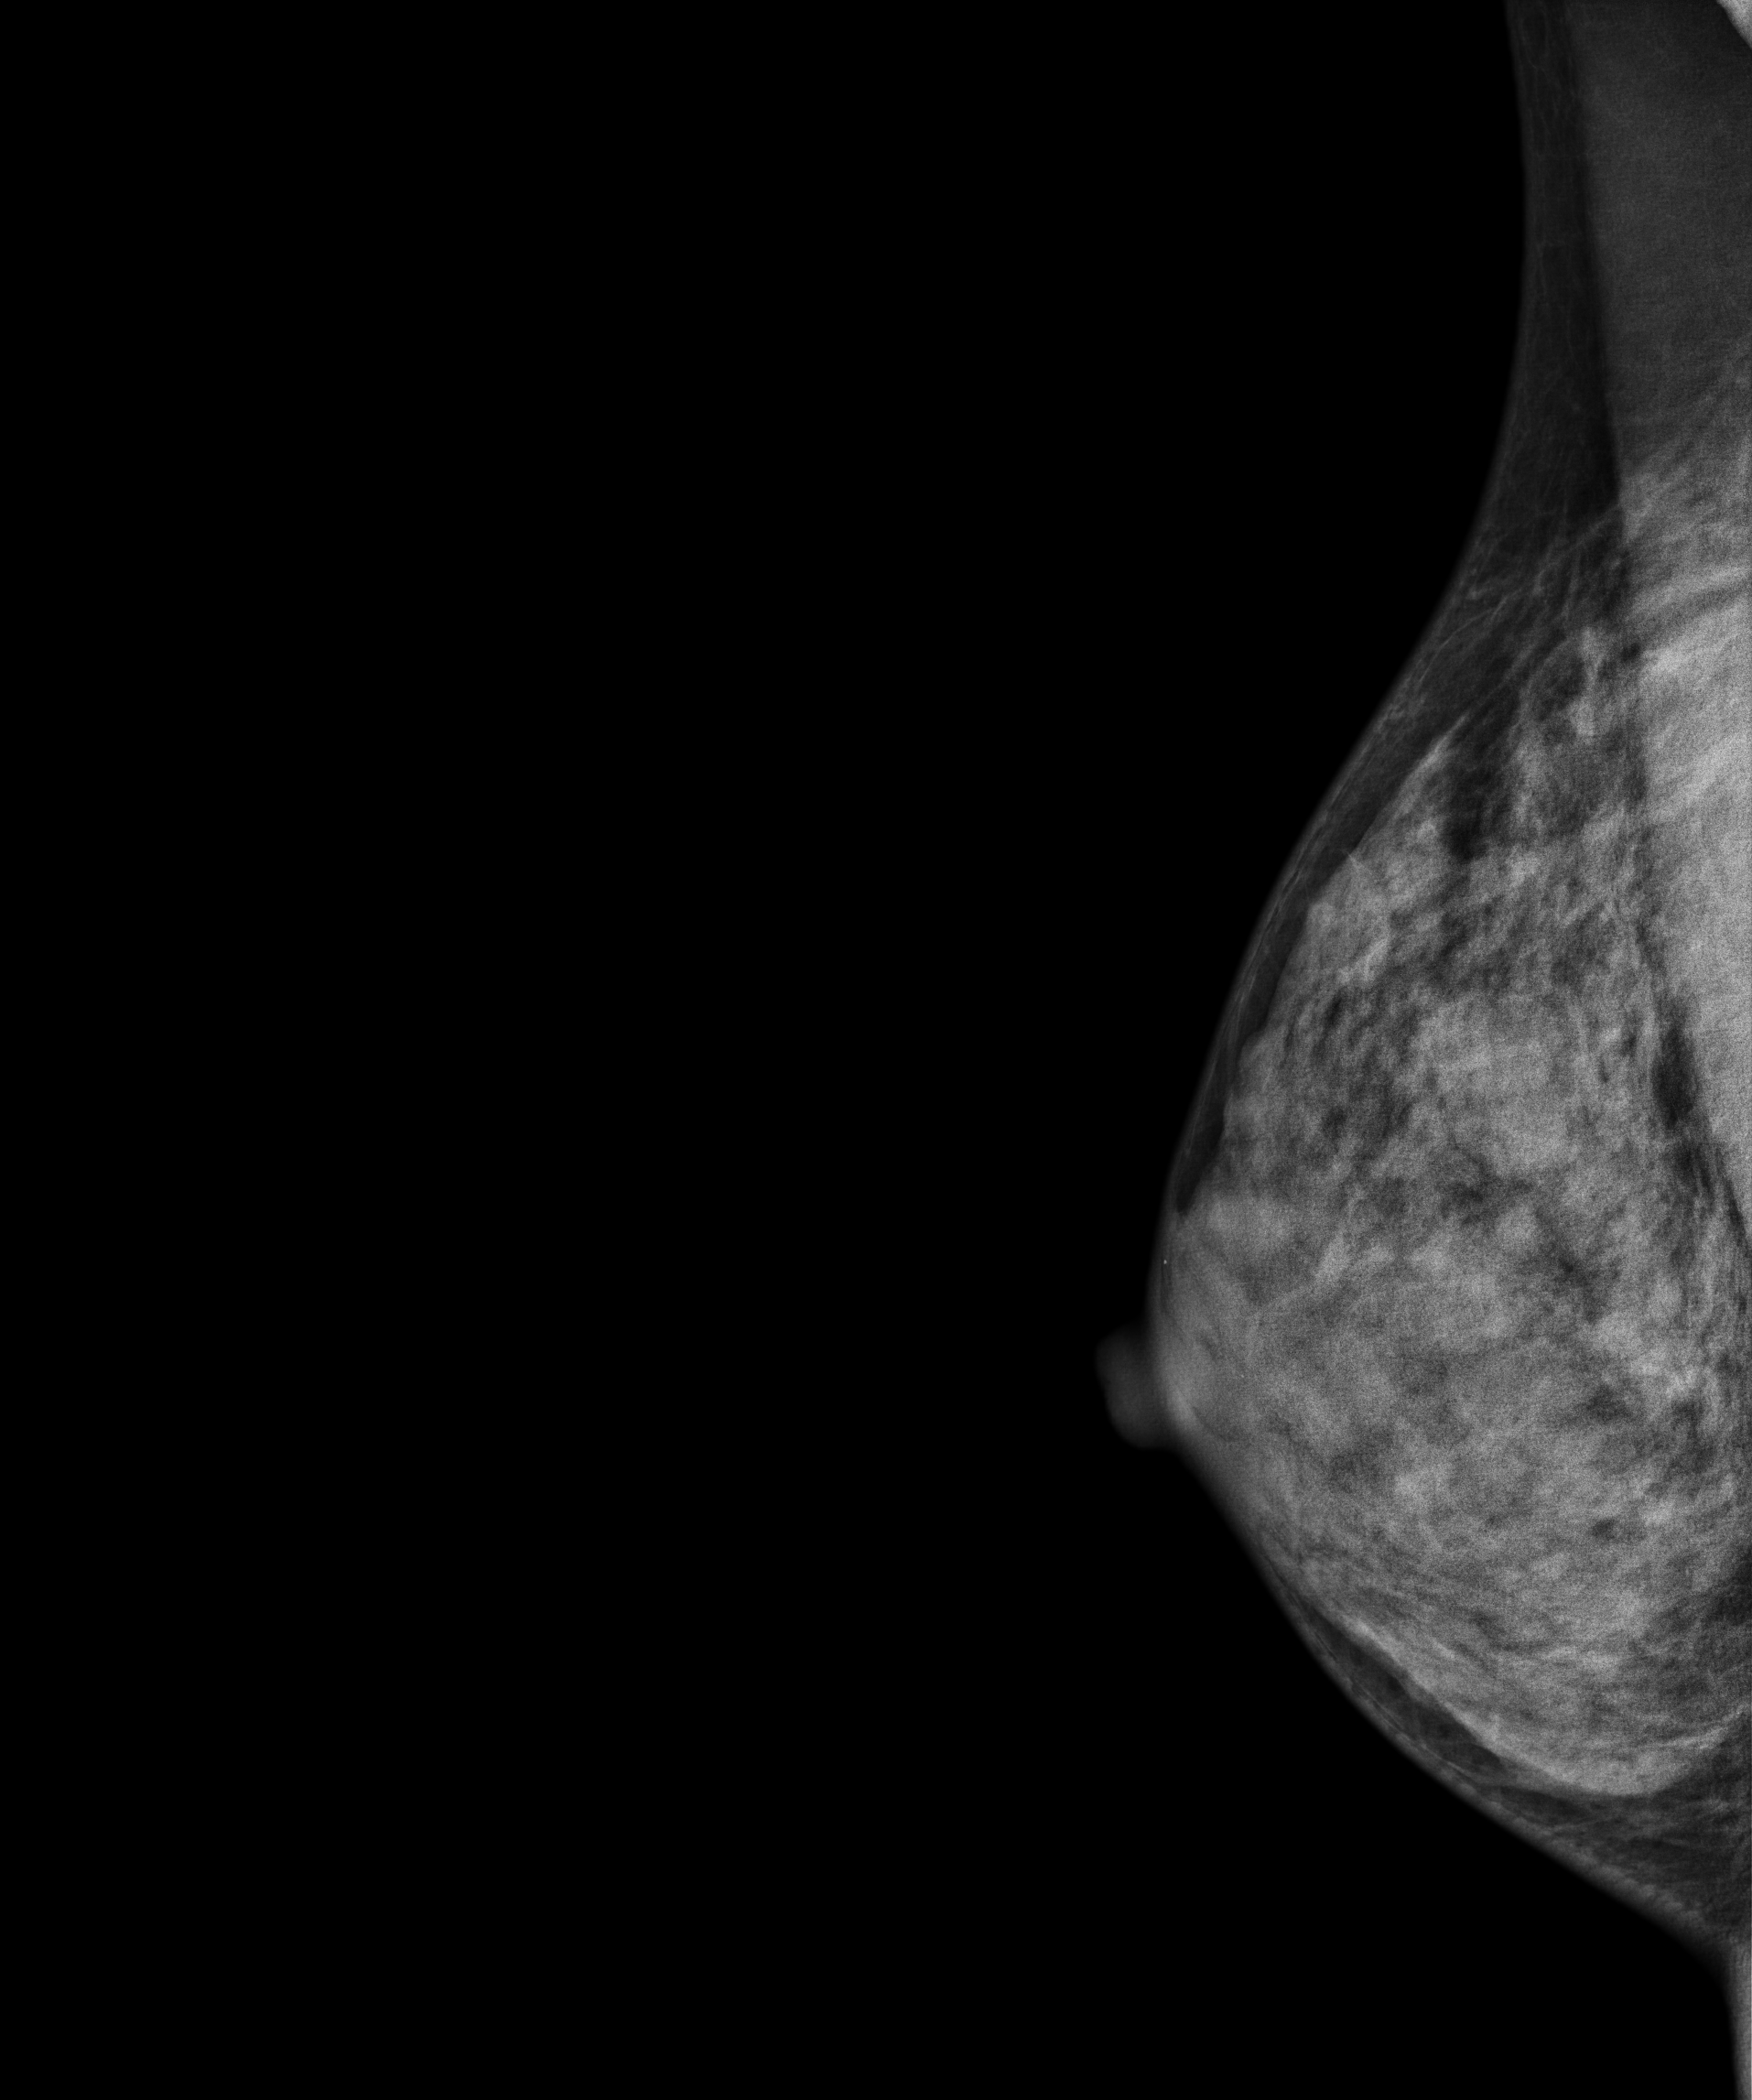
Right-breast mammogram, MLO. 31-year-old patient.
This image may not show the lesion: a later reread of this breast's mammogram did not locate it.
This breast has a mass, biopsy-confirmed benign.